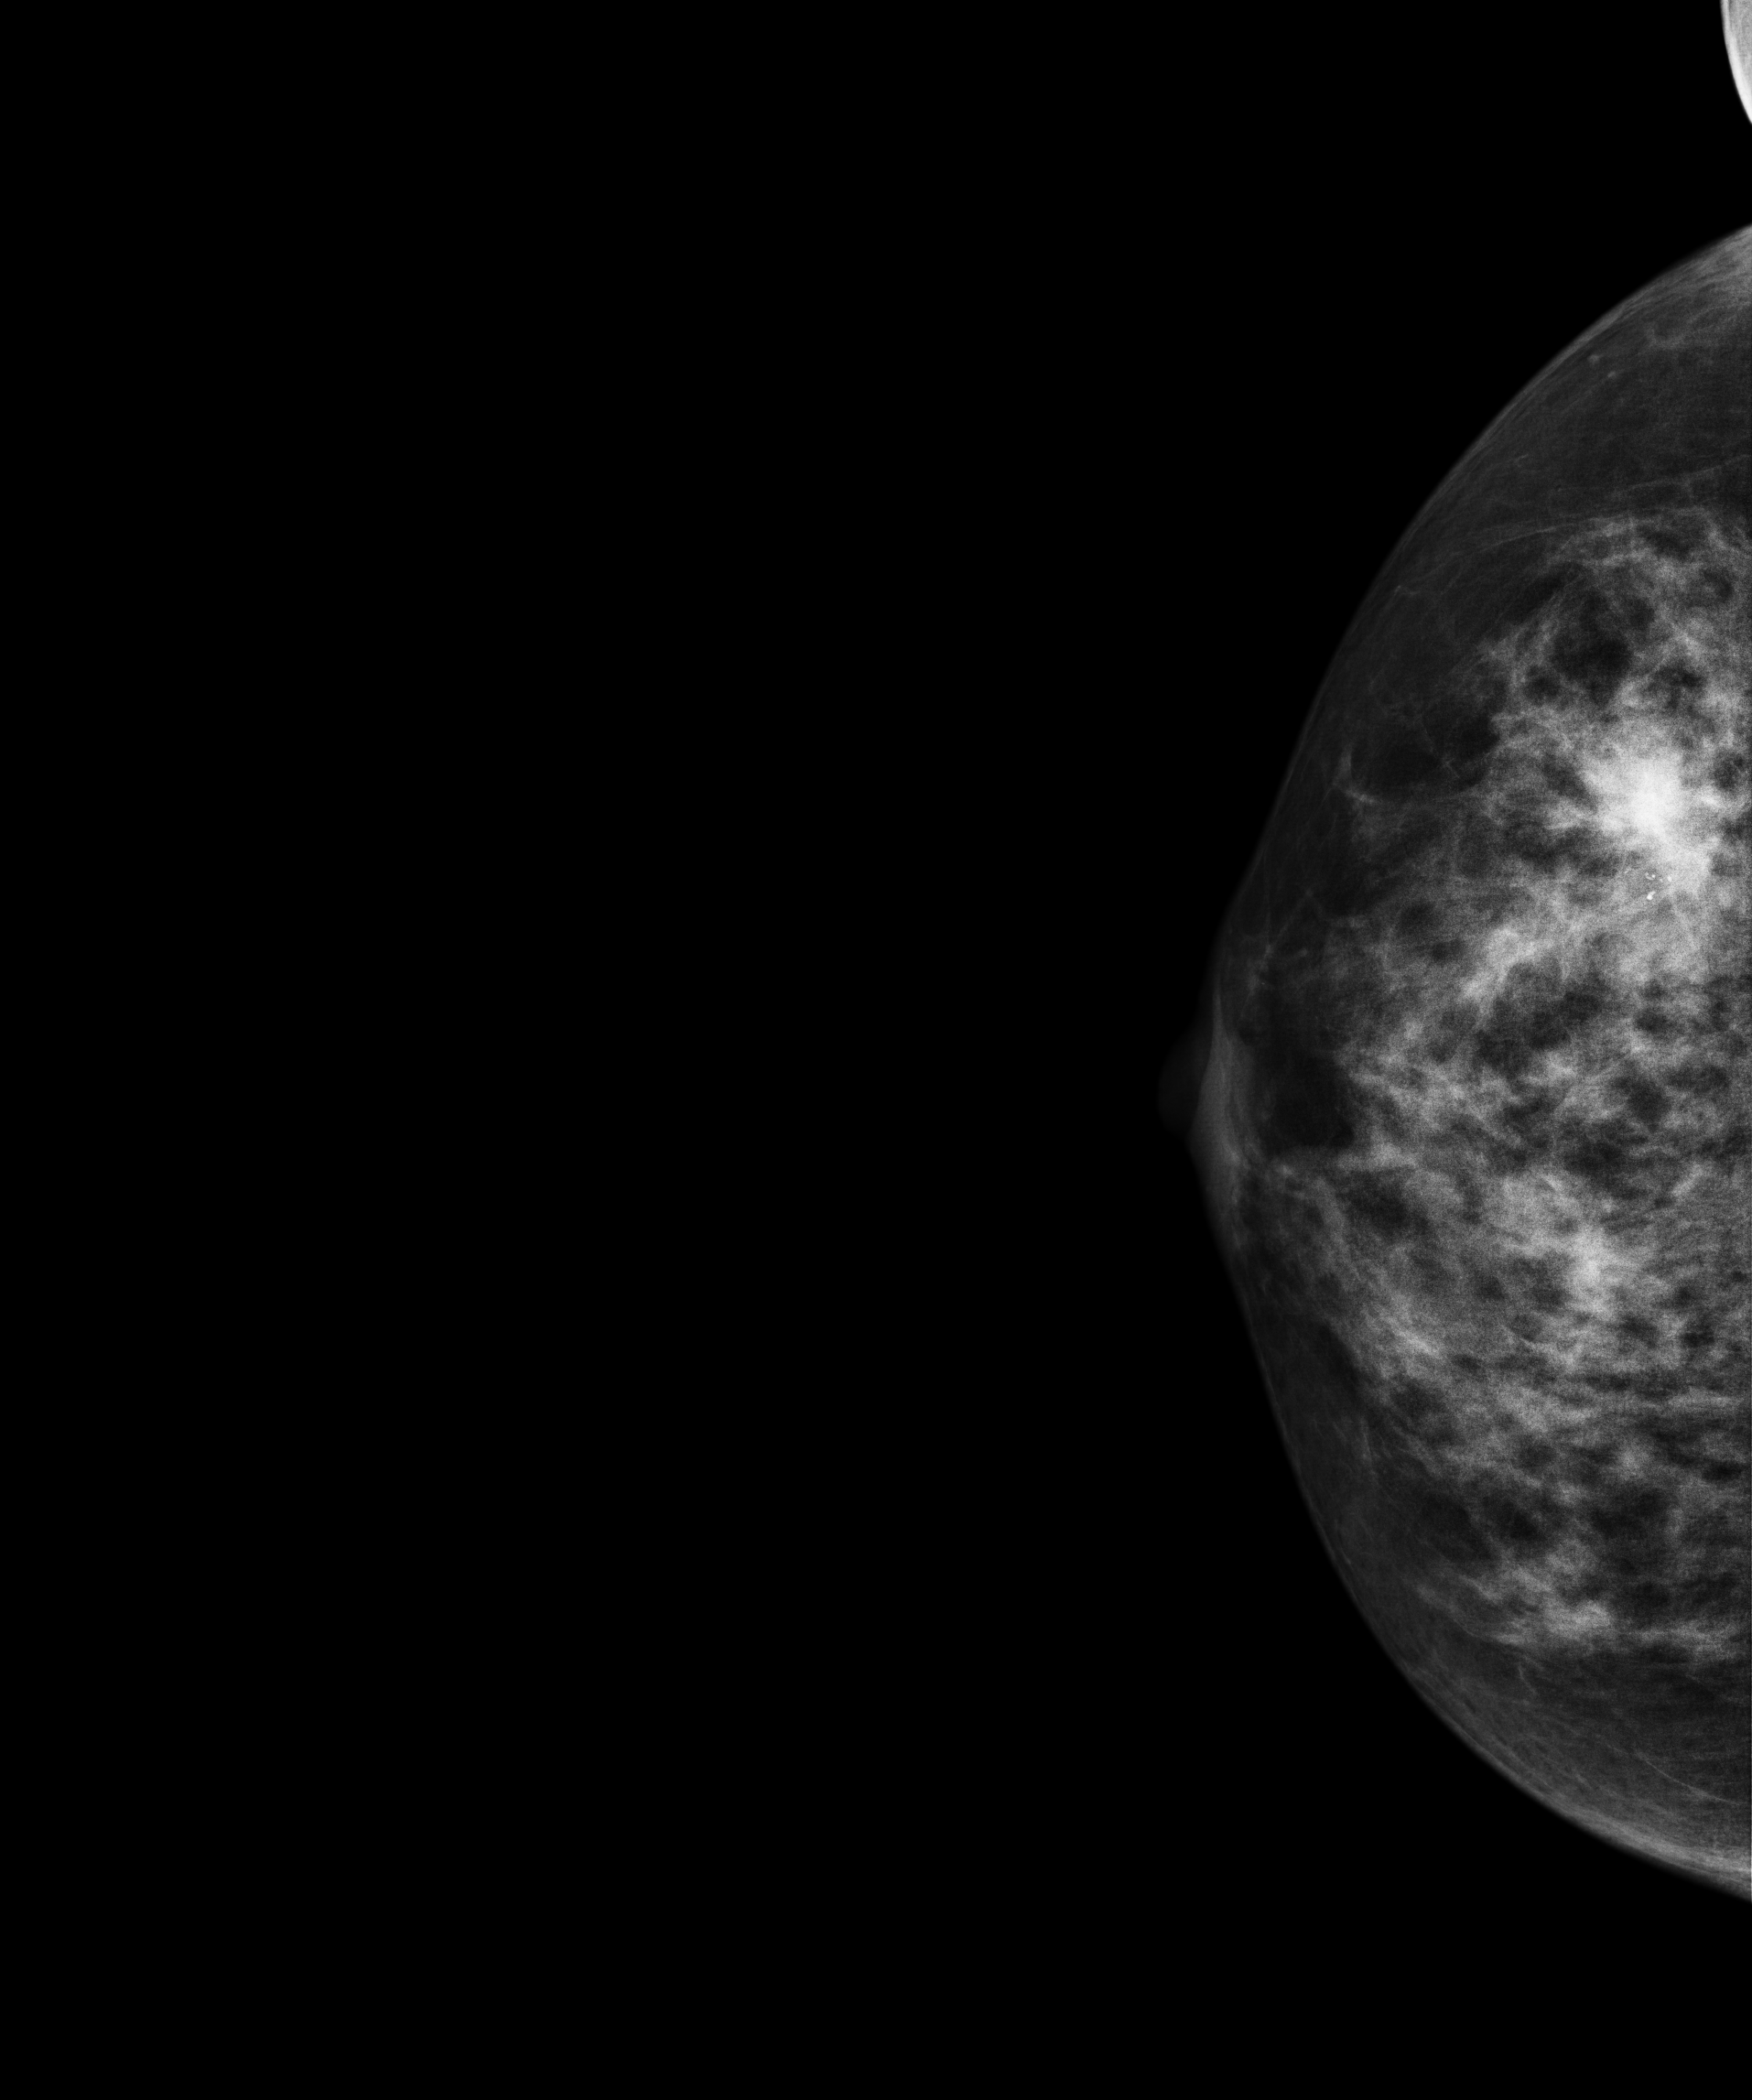
Mammogram, right breast, CC view. Patient age 51.
This breast has a mass and calcifications, histologically confirmed malignant.